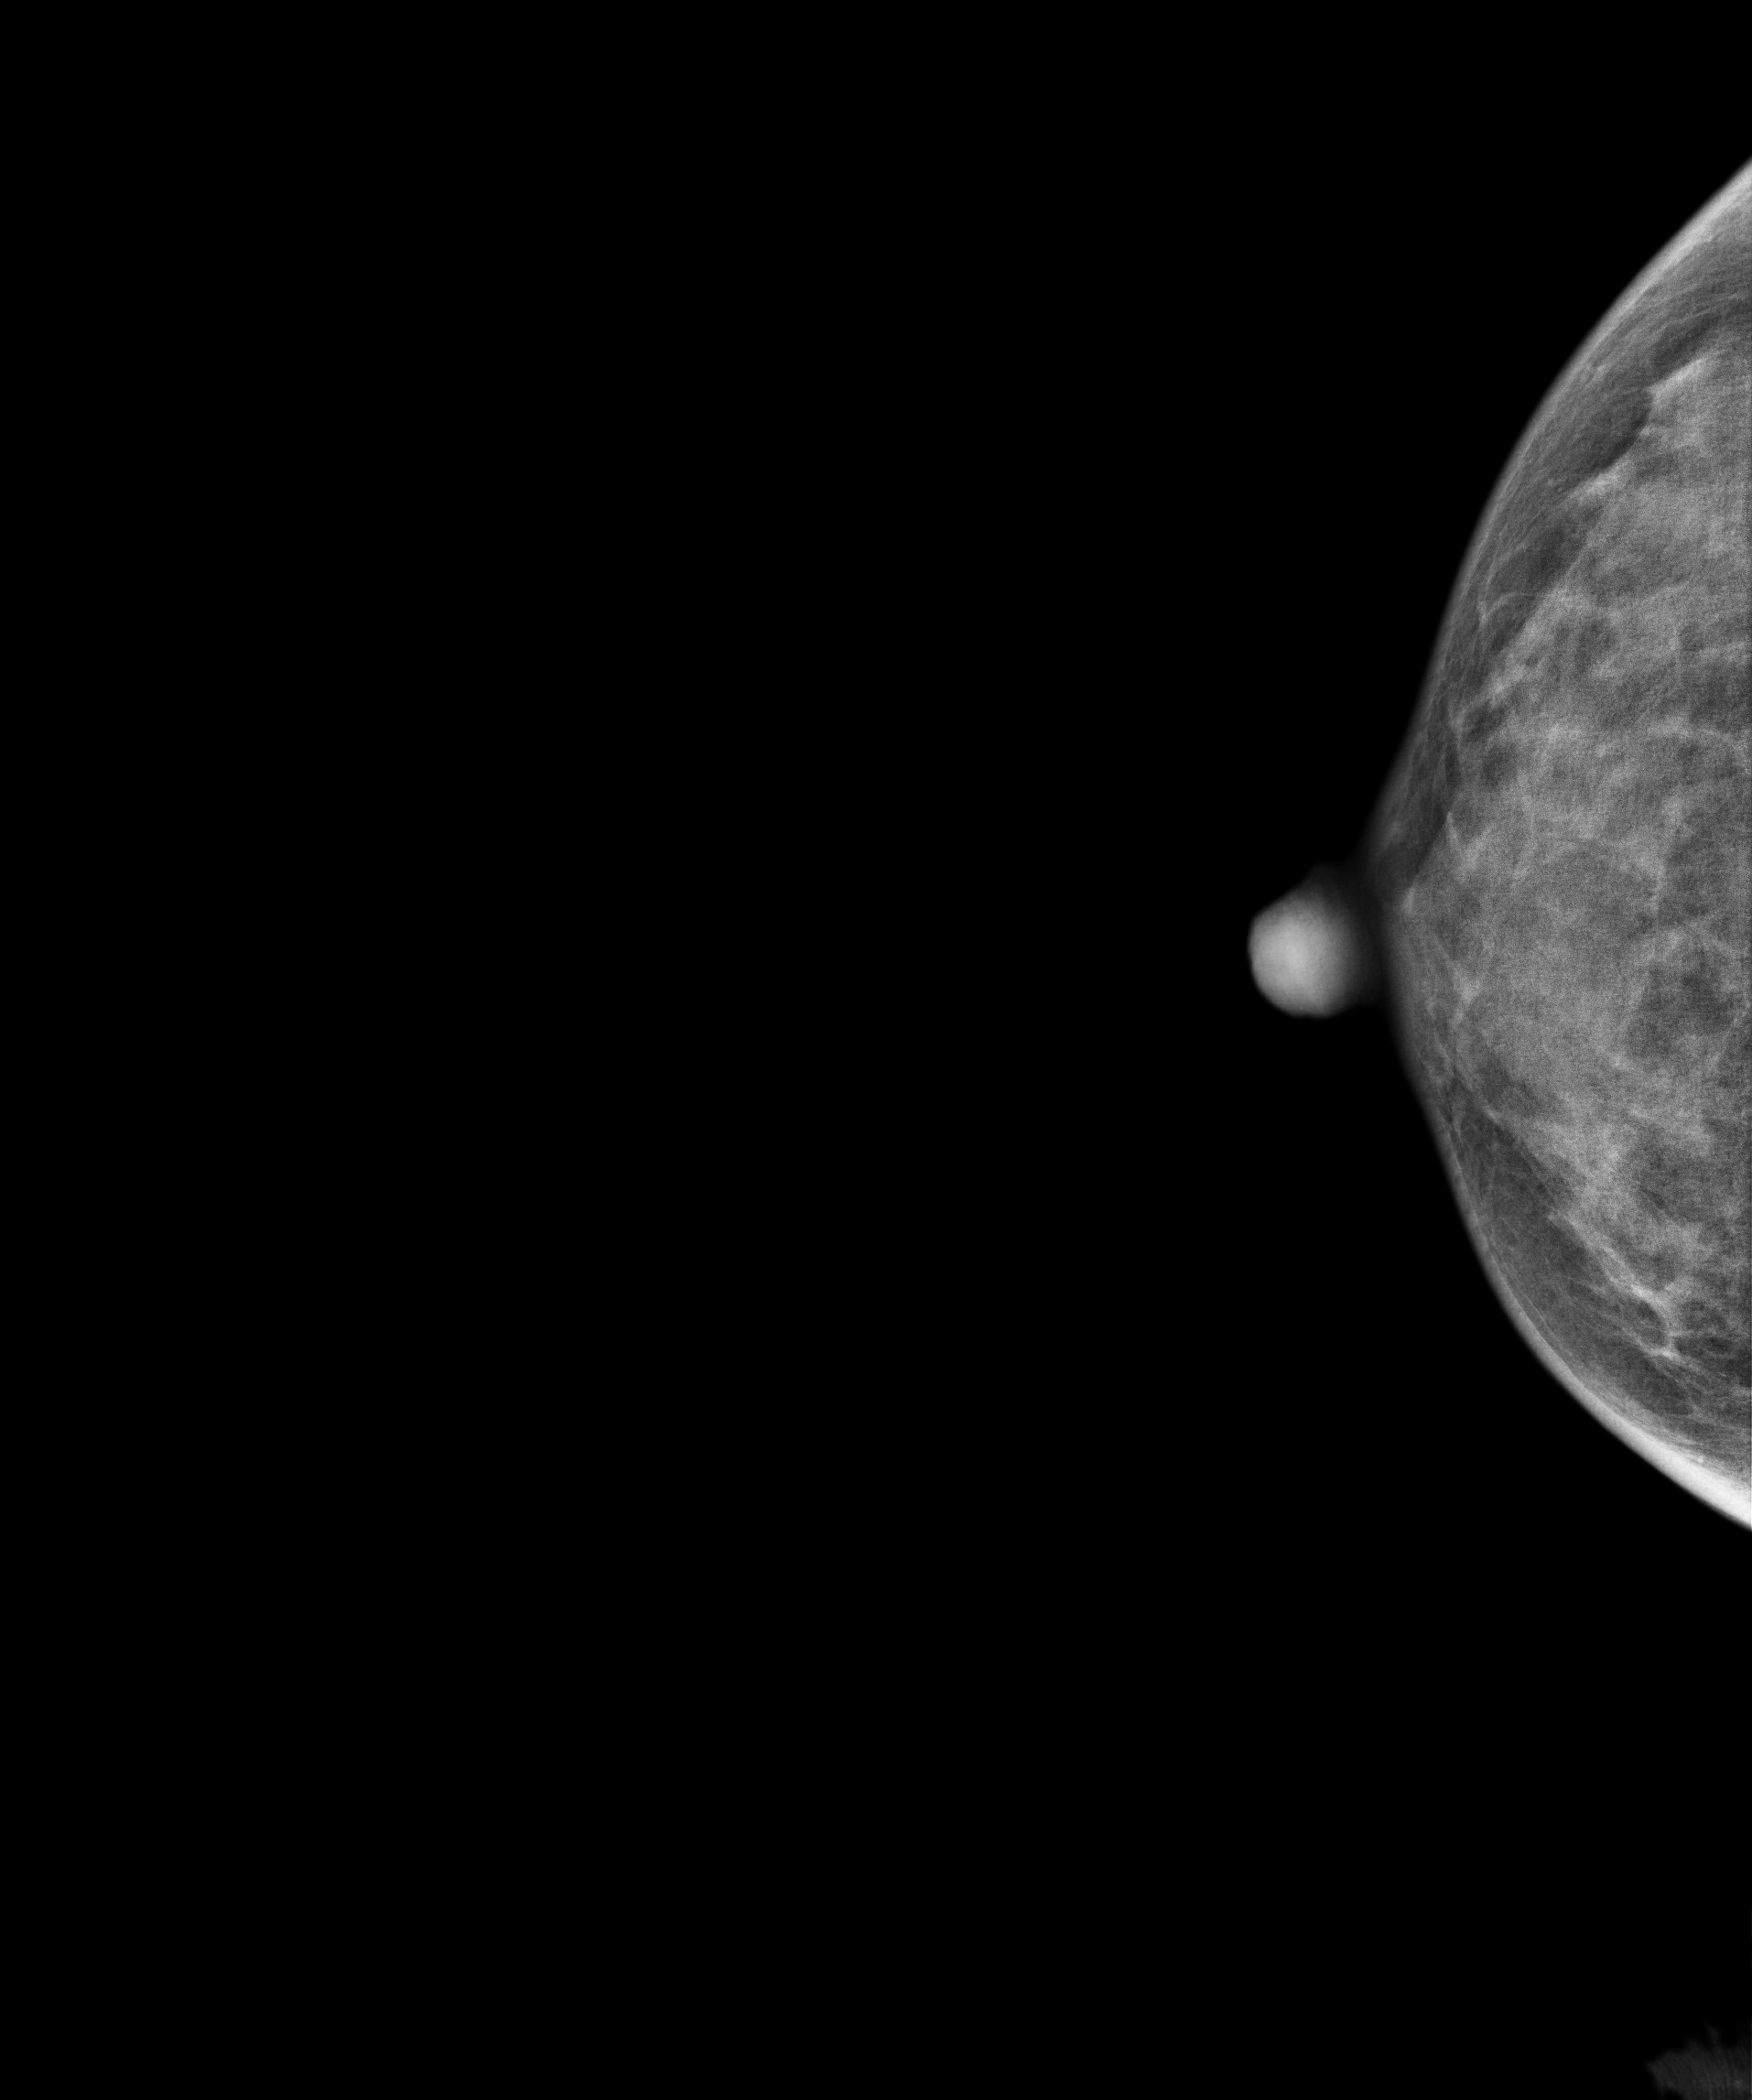
Cranio-caudal mammogram of the right breast. 30 y/o patient.
Contralateral breast — no documented abnormality on this side.